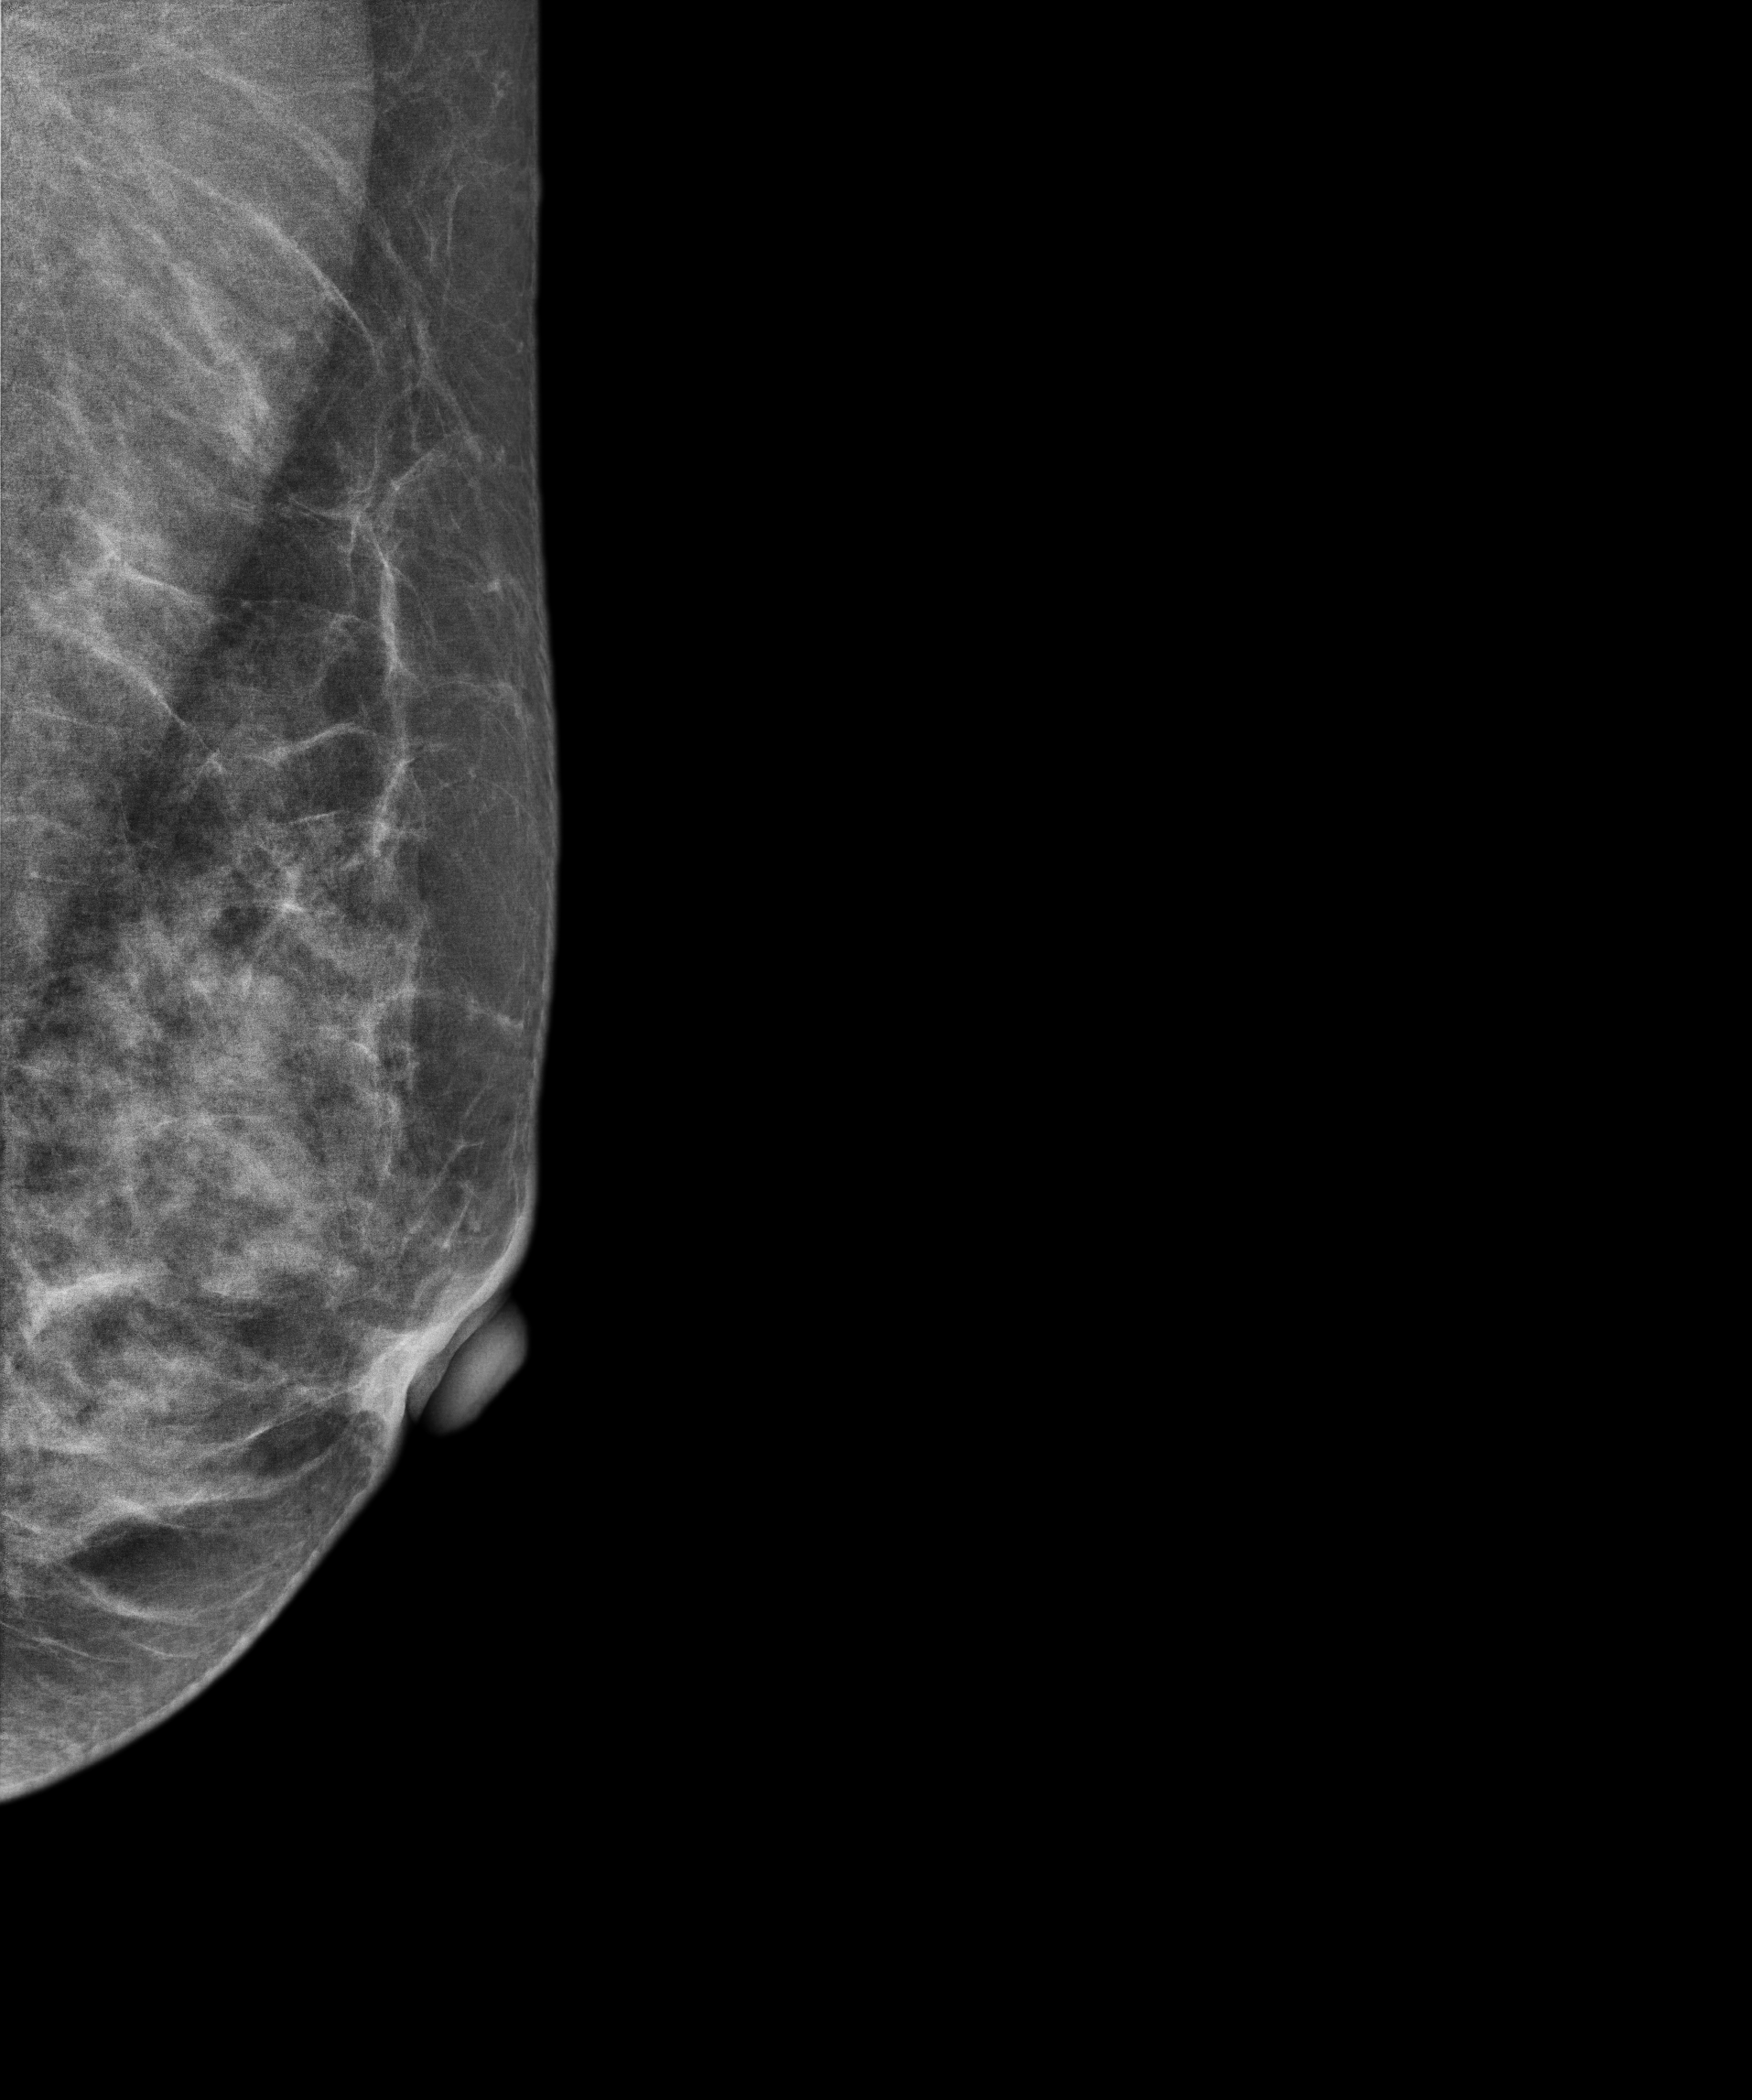
Mammogram — left MLO. Patient age 36.
Contralateral breast — no documented abnormality on this side.